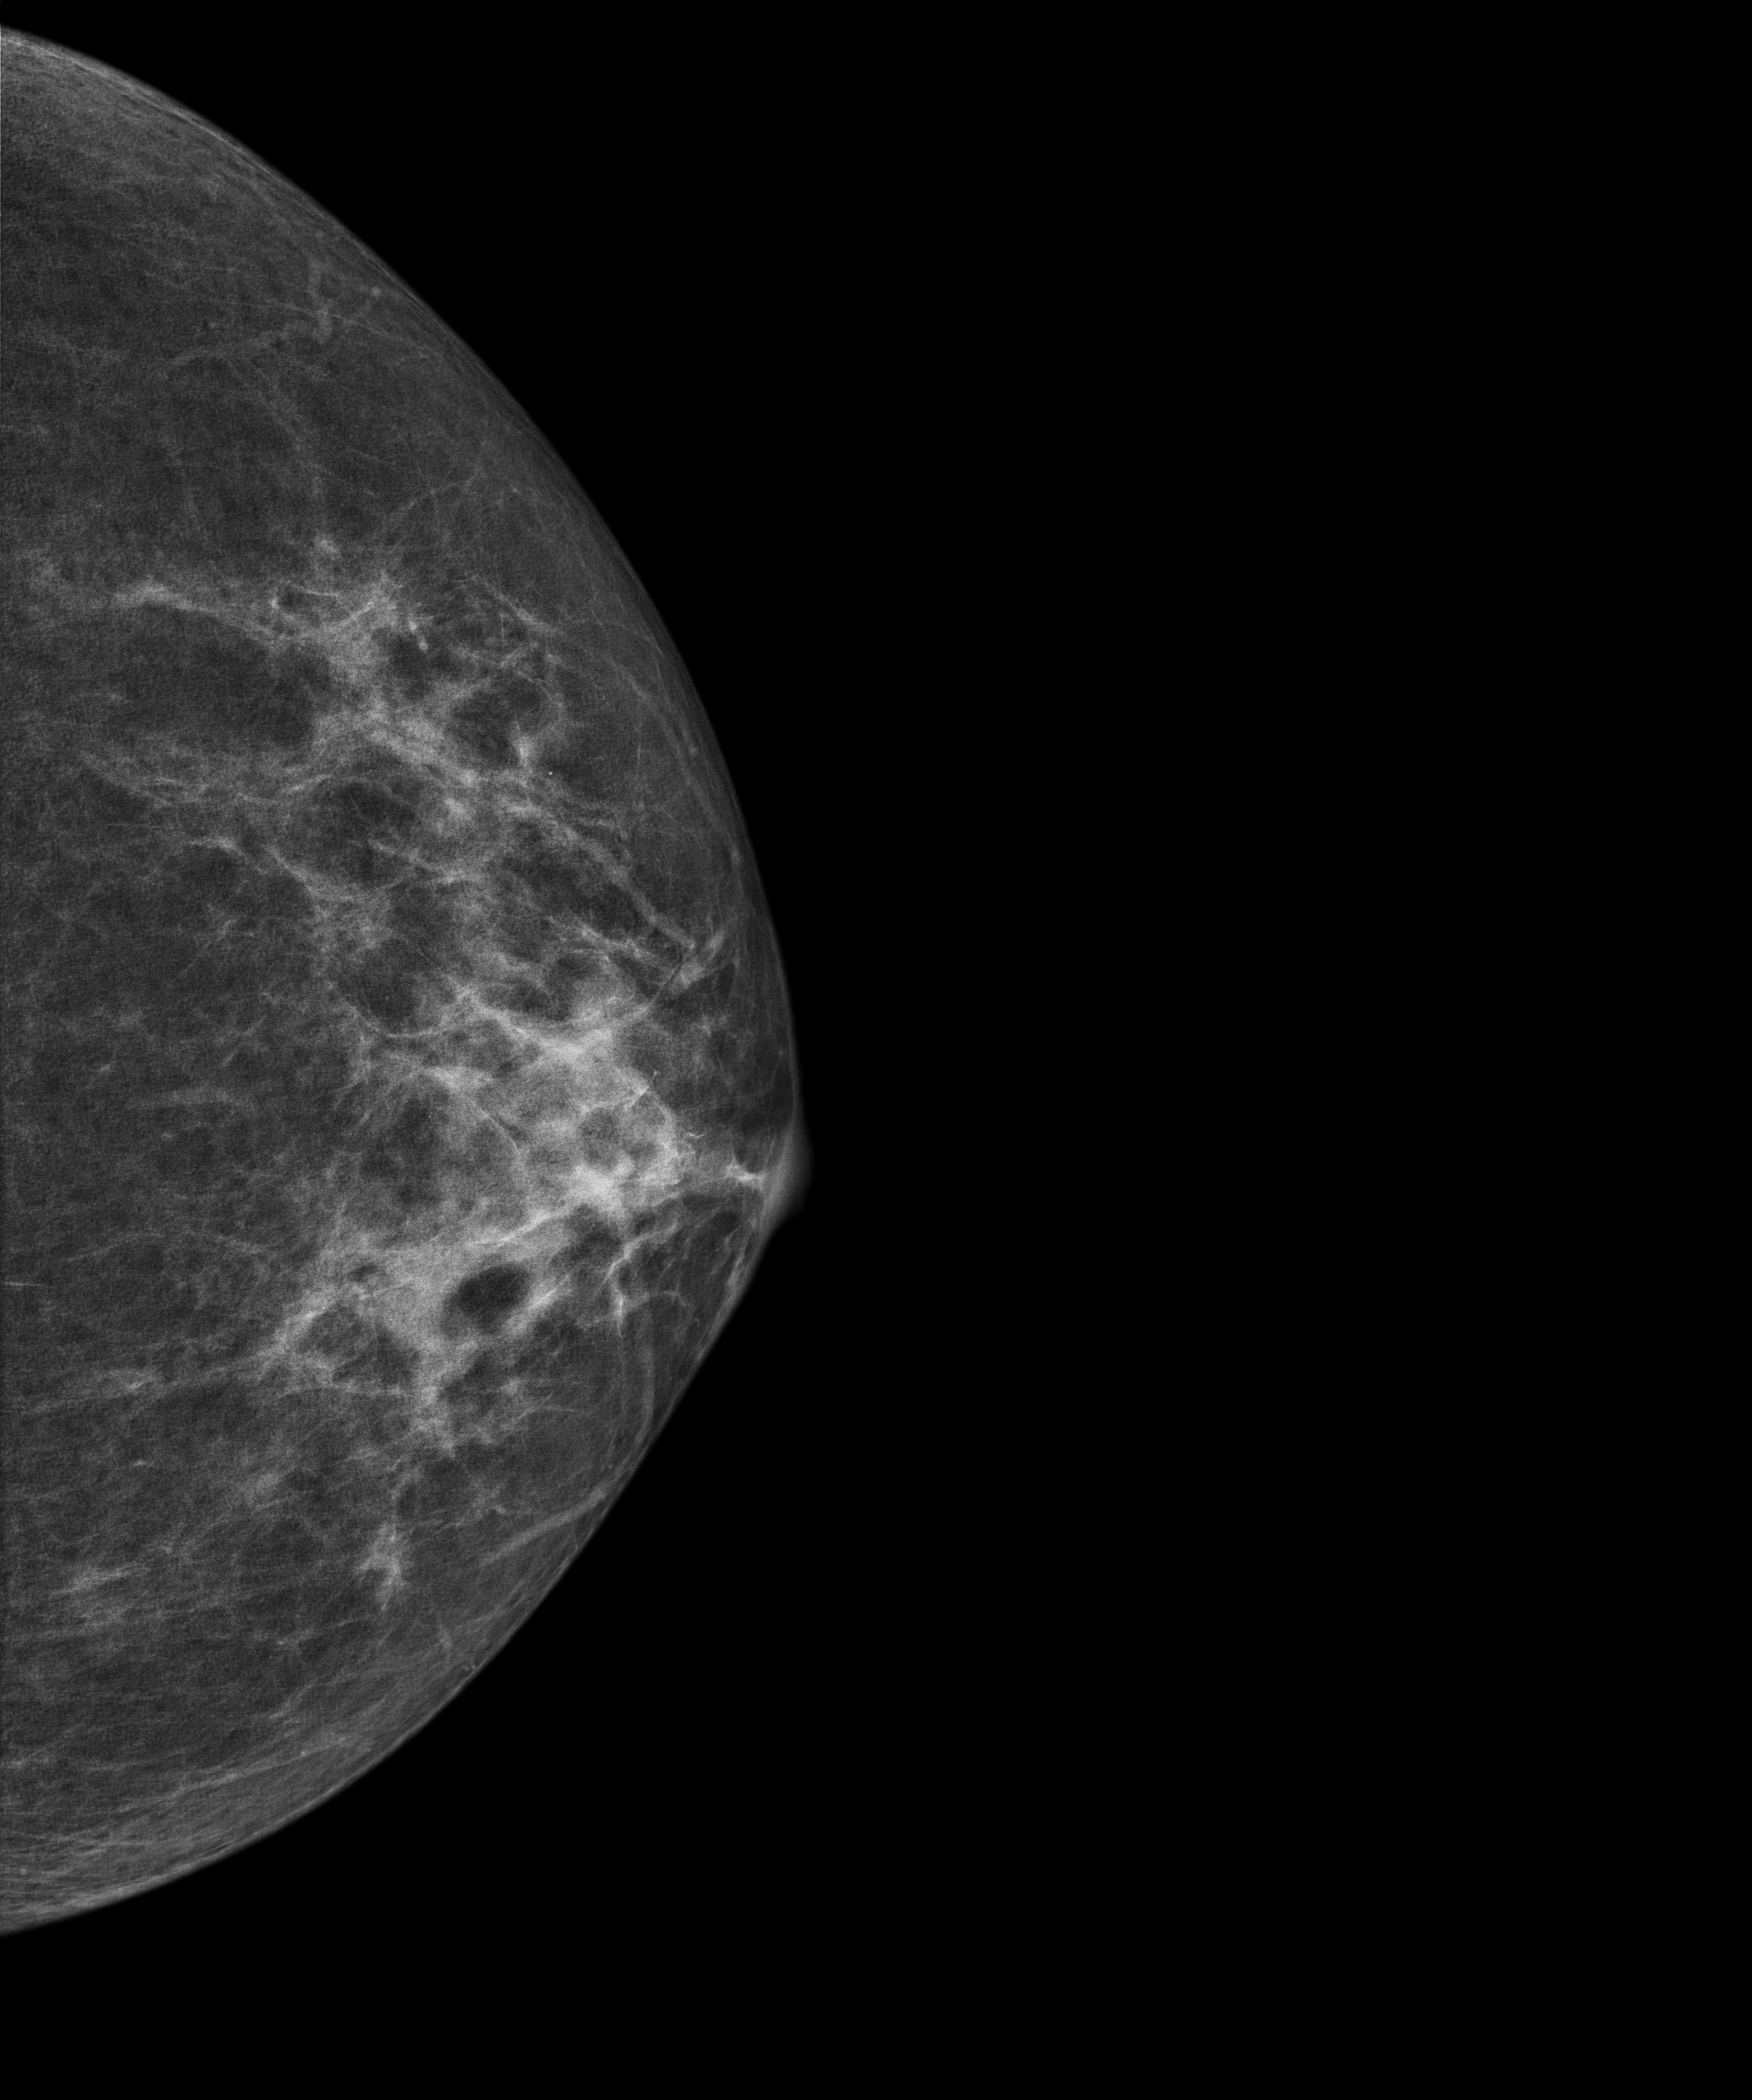
Cranio-caudal mammogram of the left breast. 77 y/o patient.
Contralateral breast — no documented abnormality on this side.